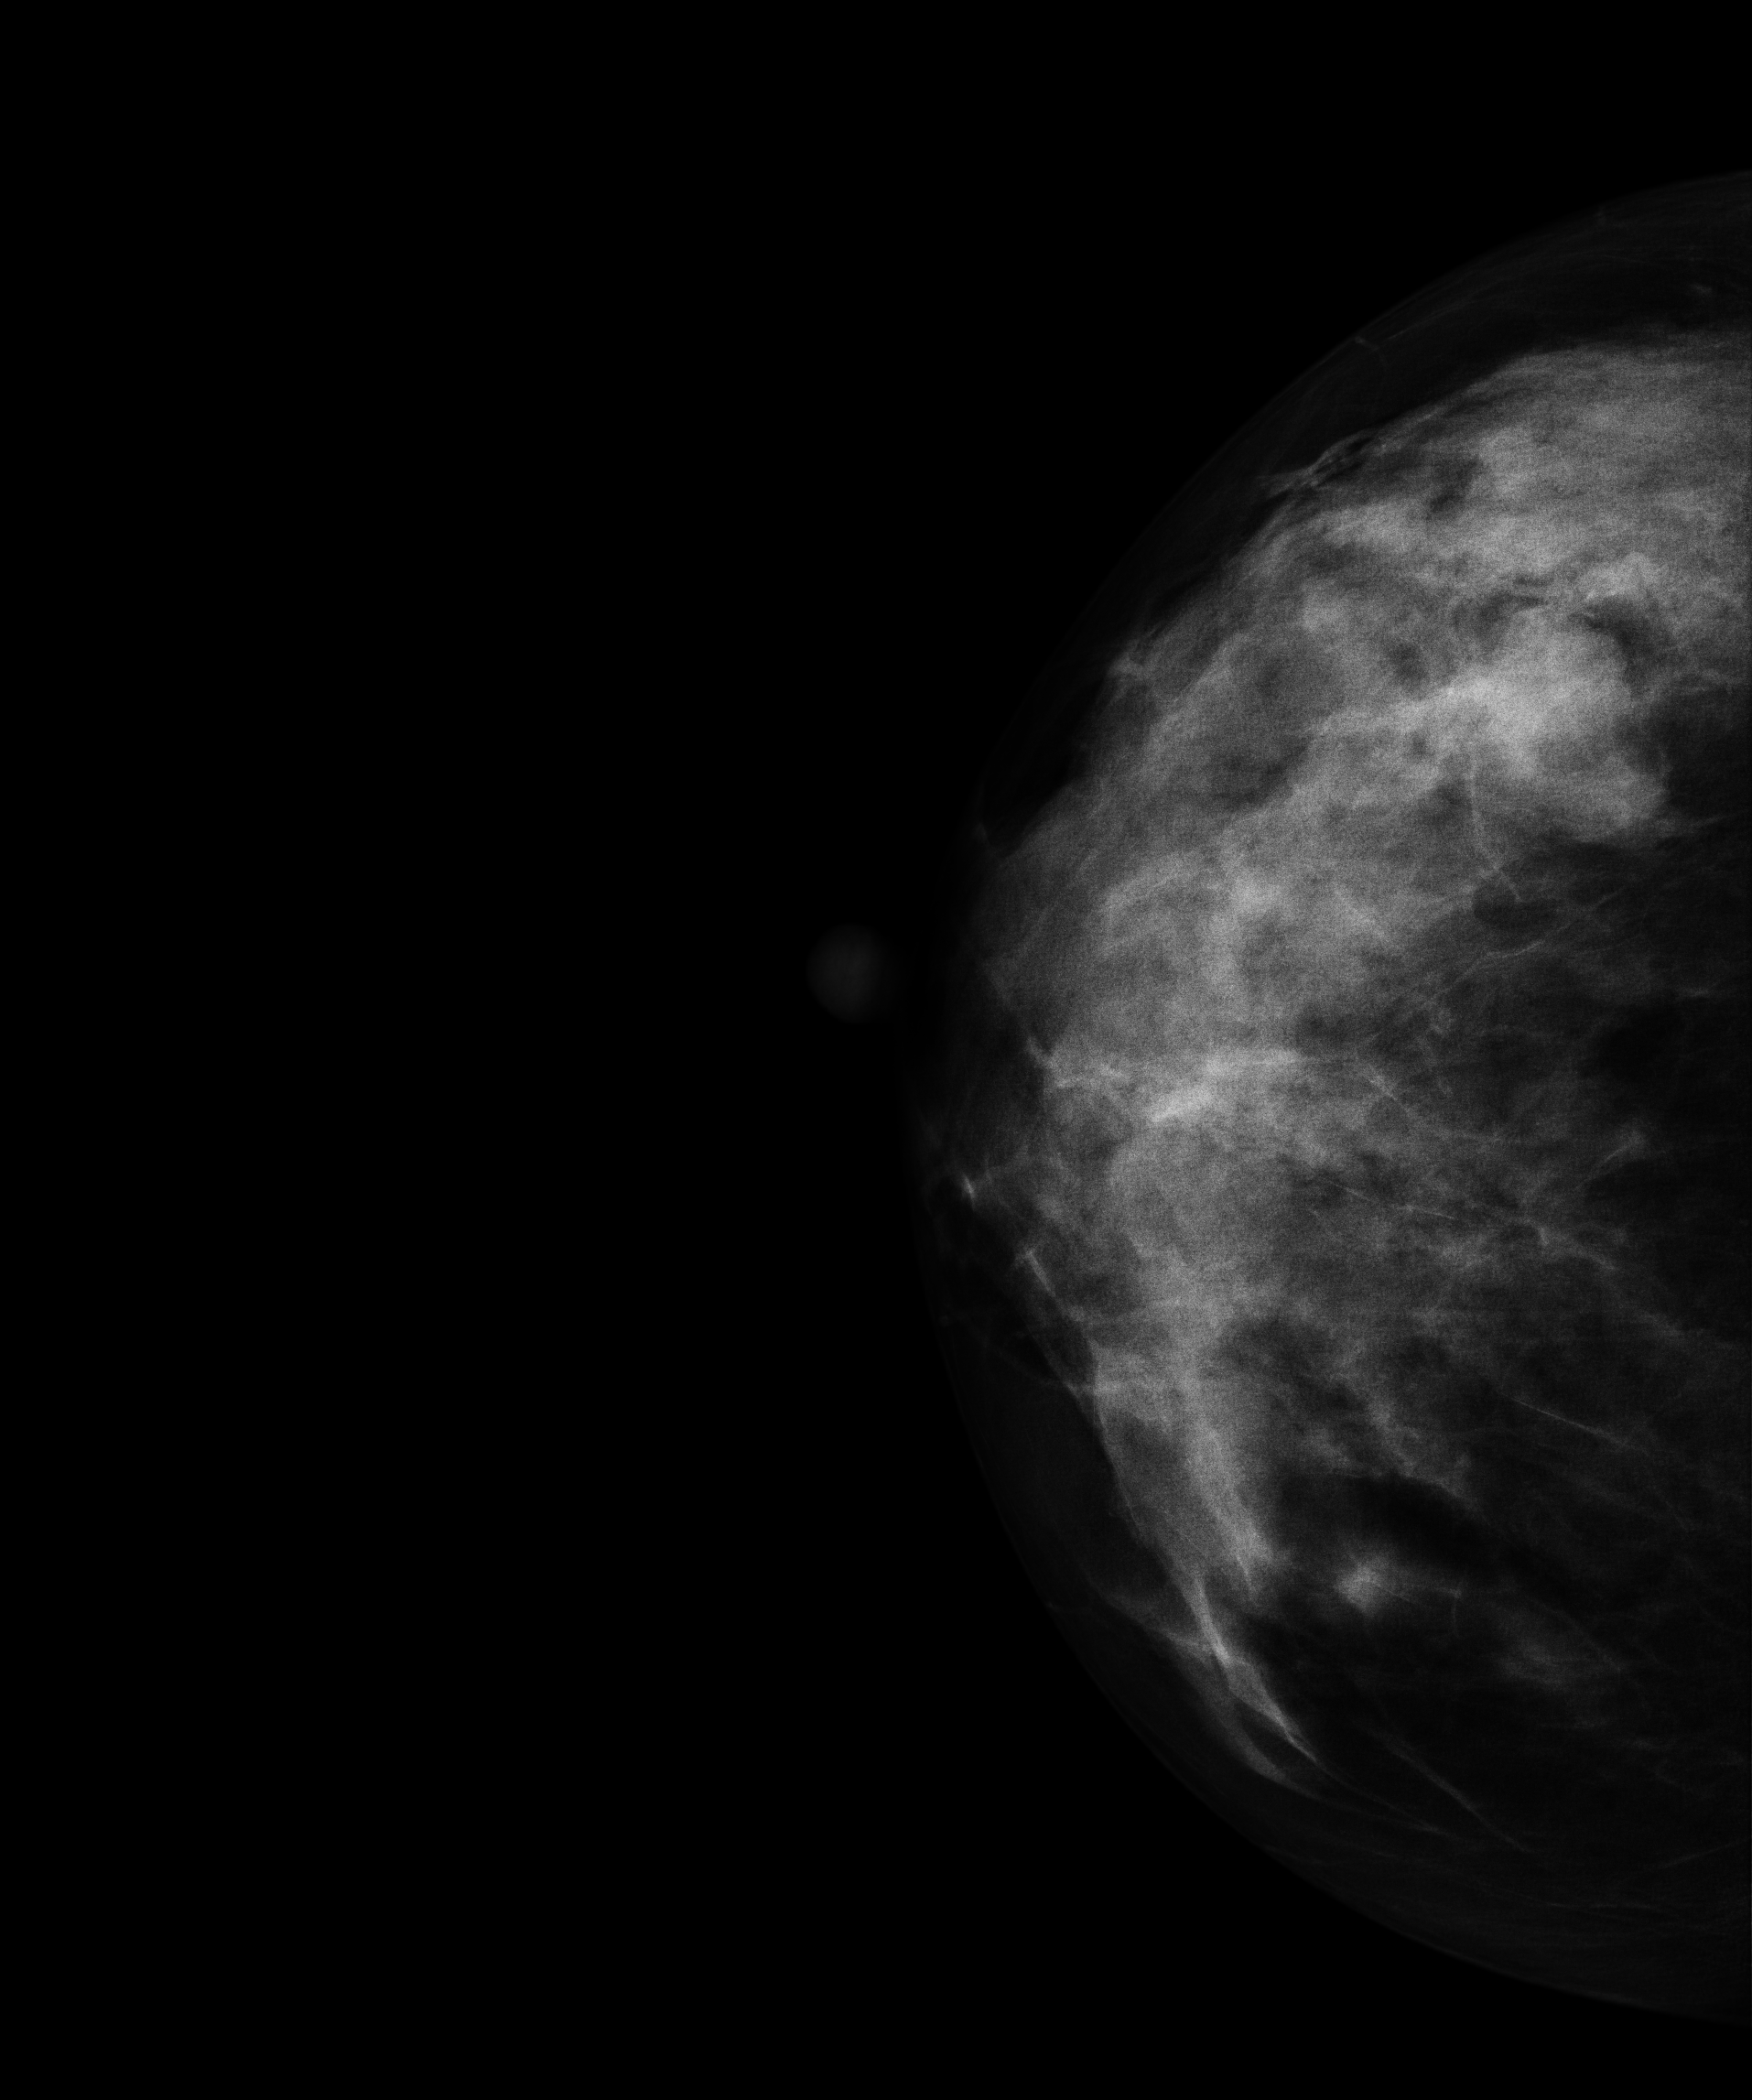
Mammogram — right cranio-caudal. 47 y/o patient.
This breast has a mass, histologically confirmed benign.